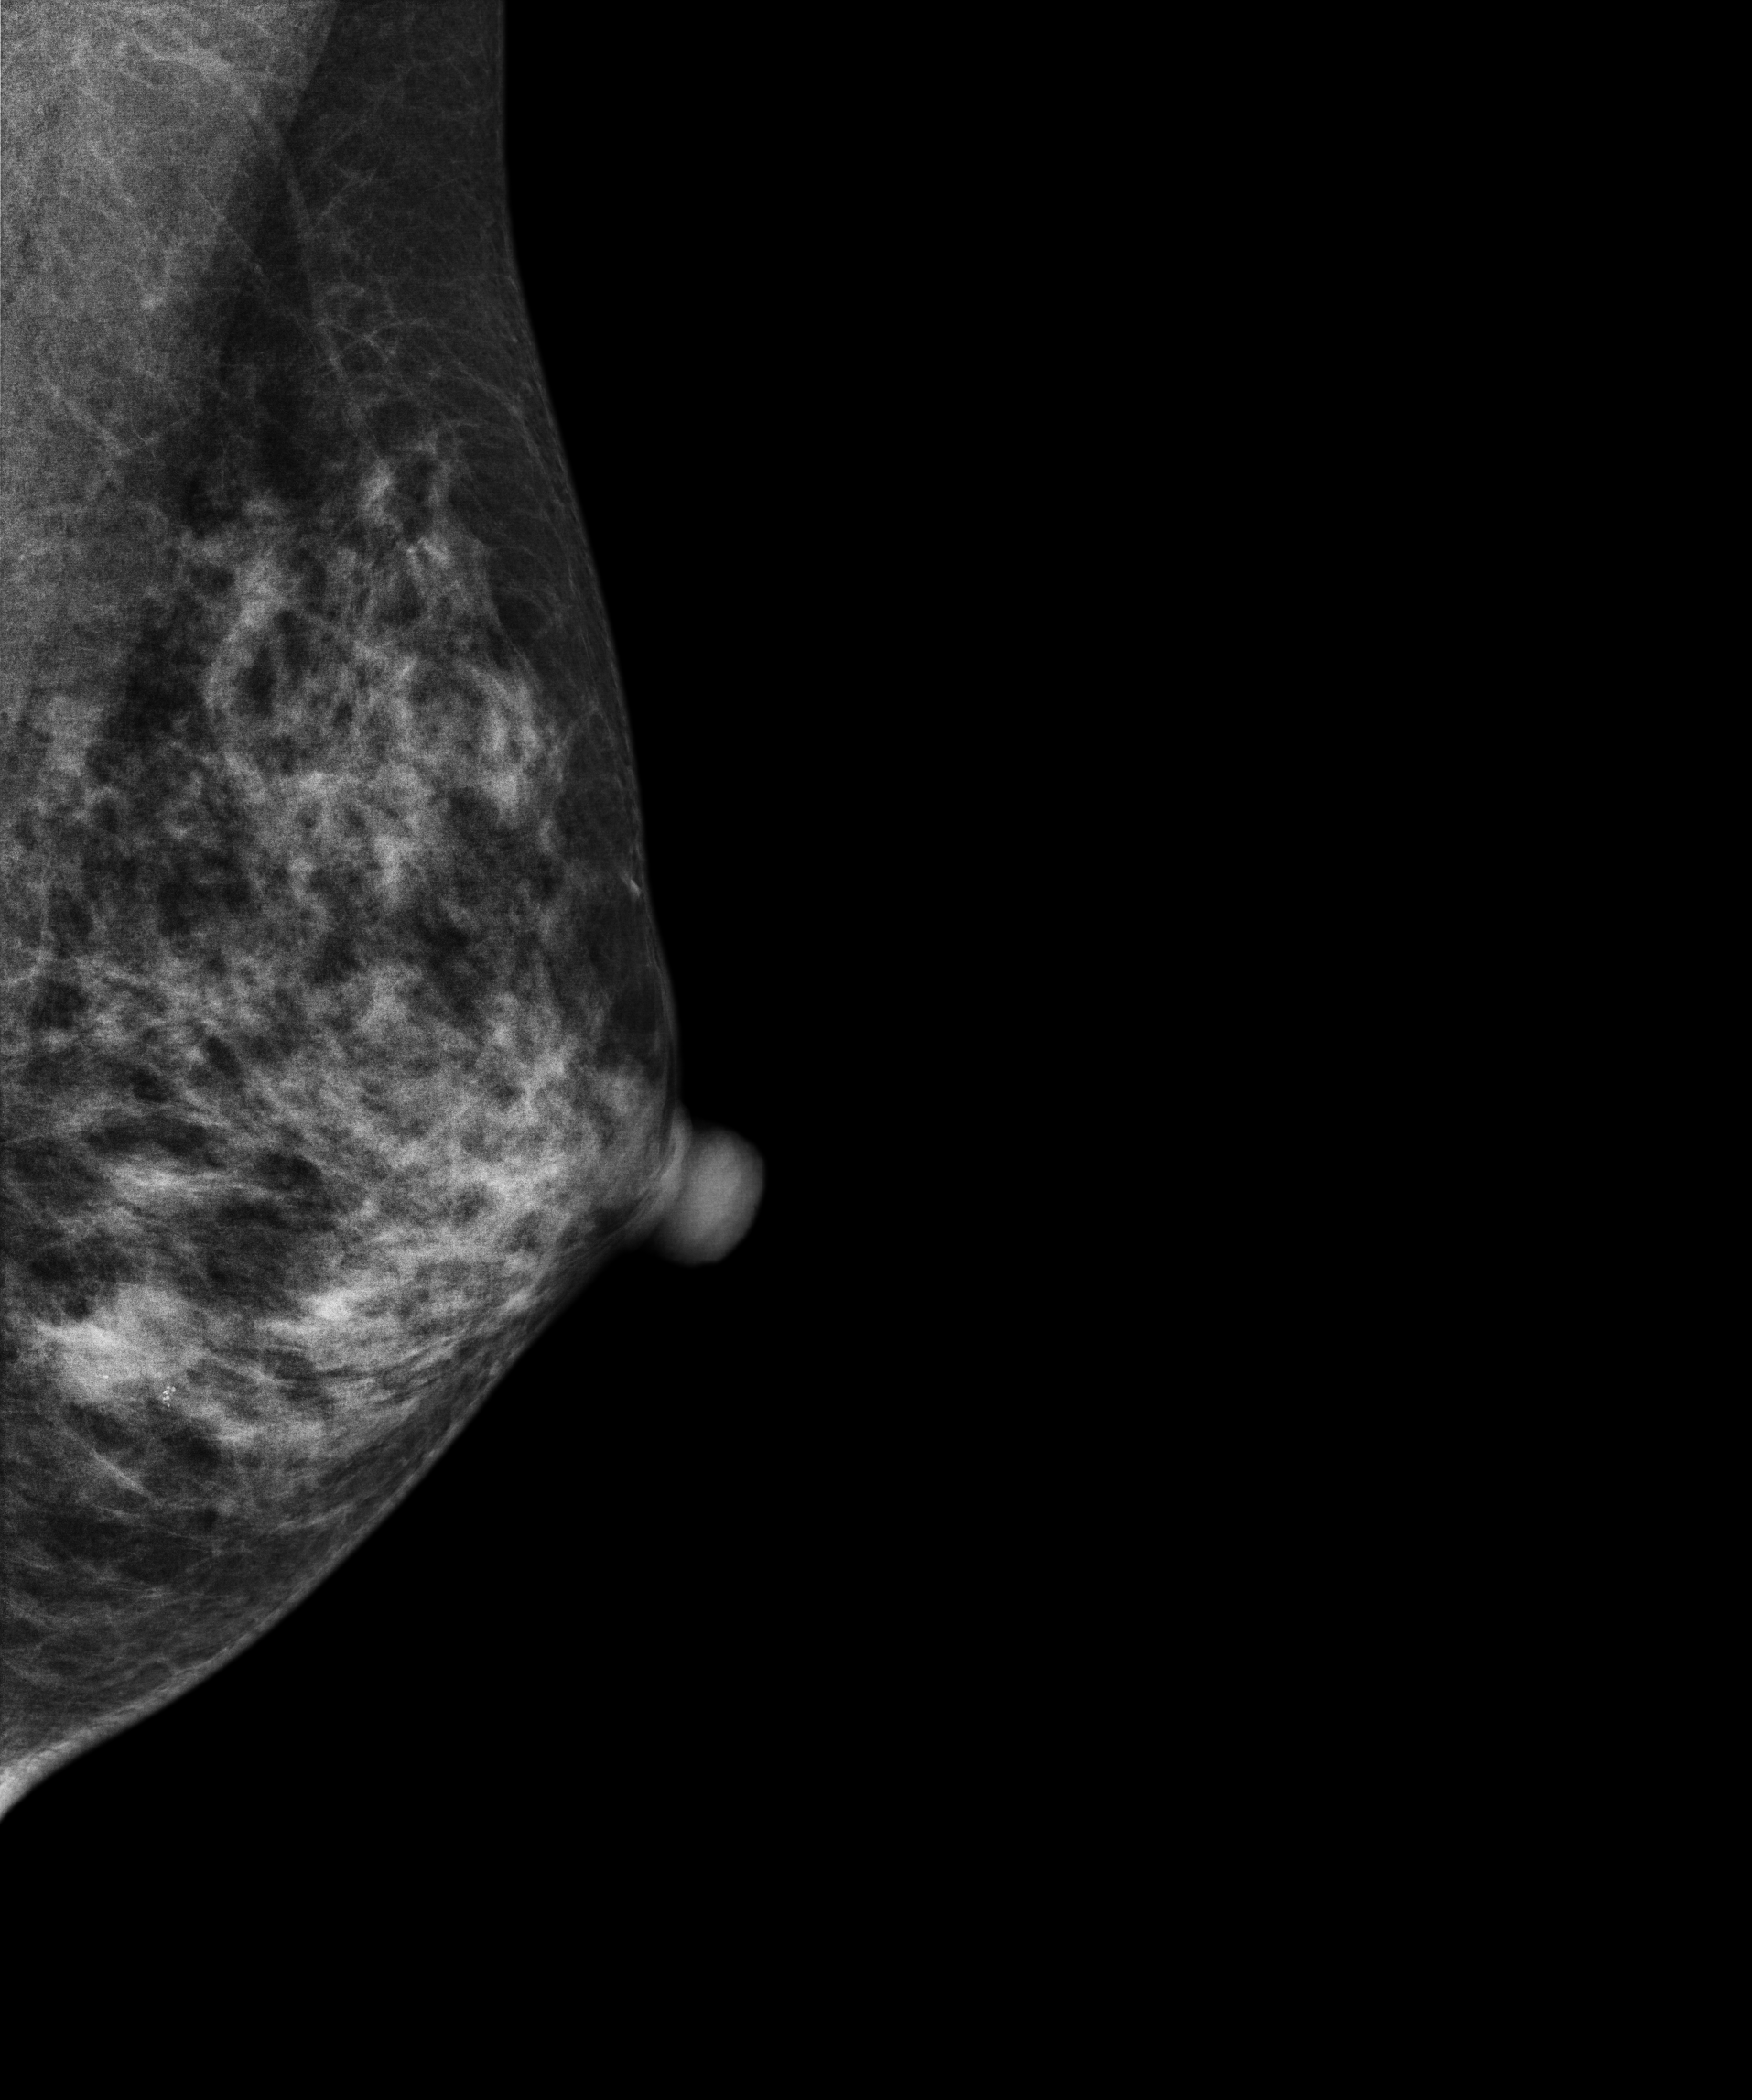
Left-breast mammogram, medio-lateral oblique. 45-year-old patient.
This breast has a mass and calcifications, histologically confirmed malignant.